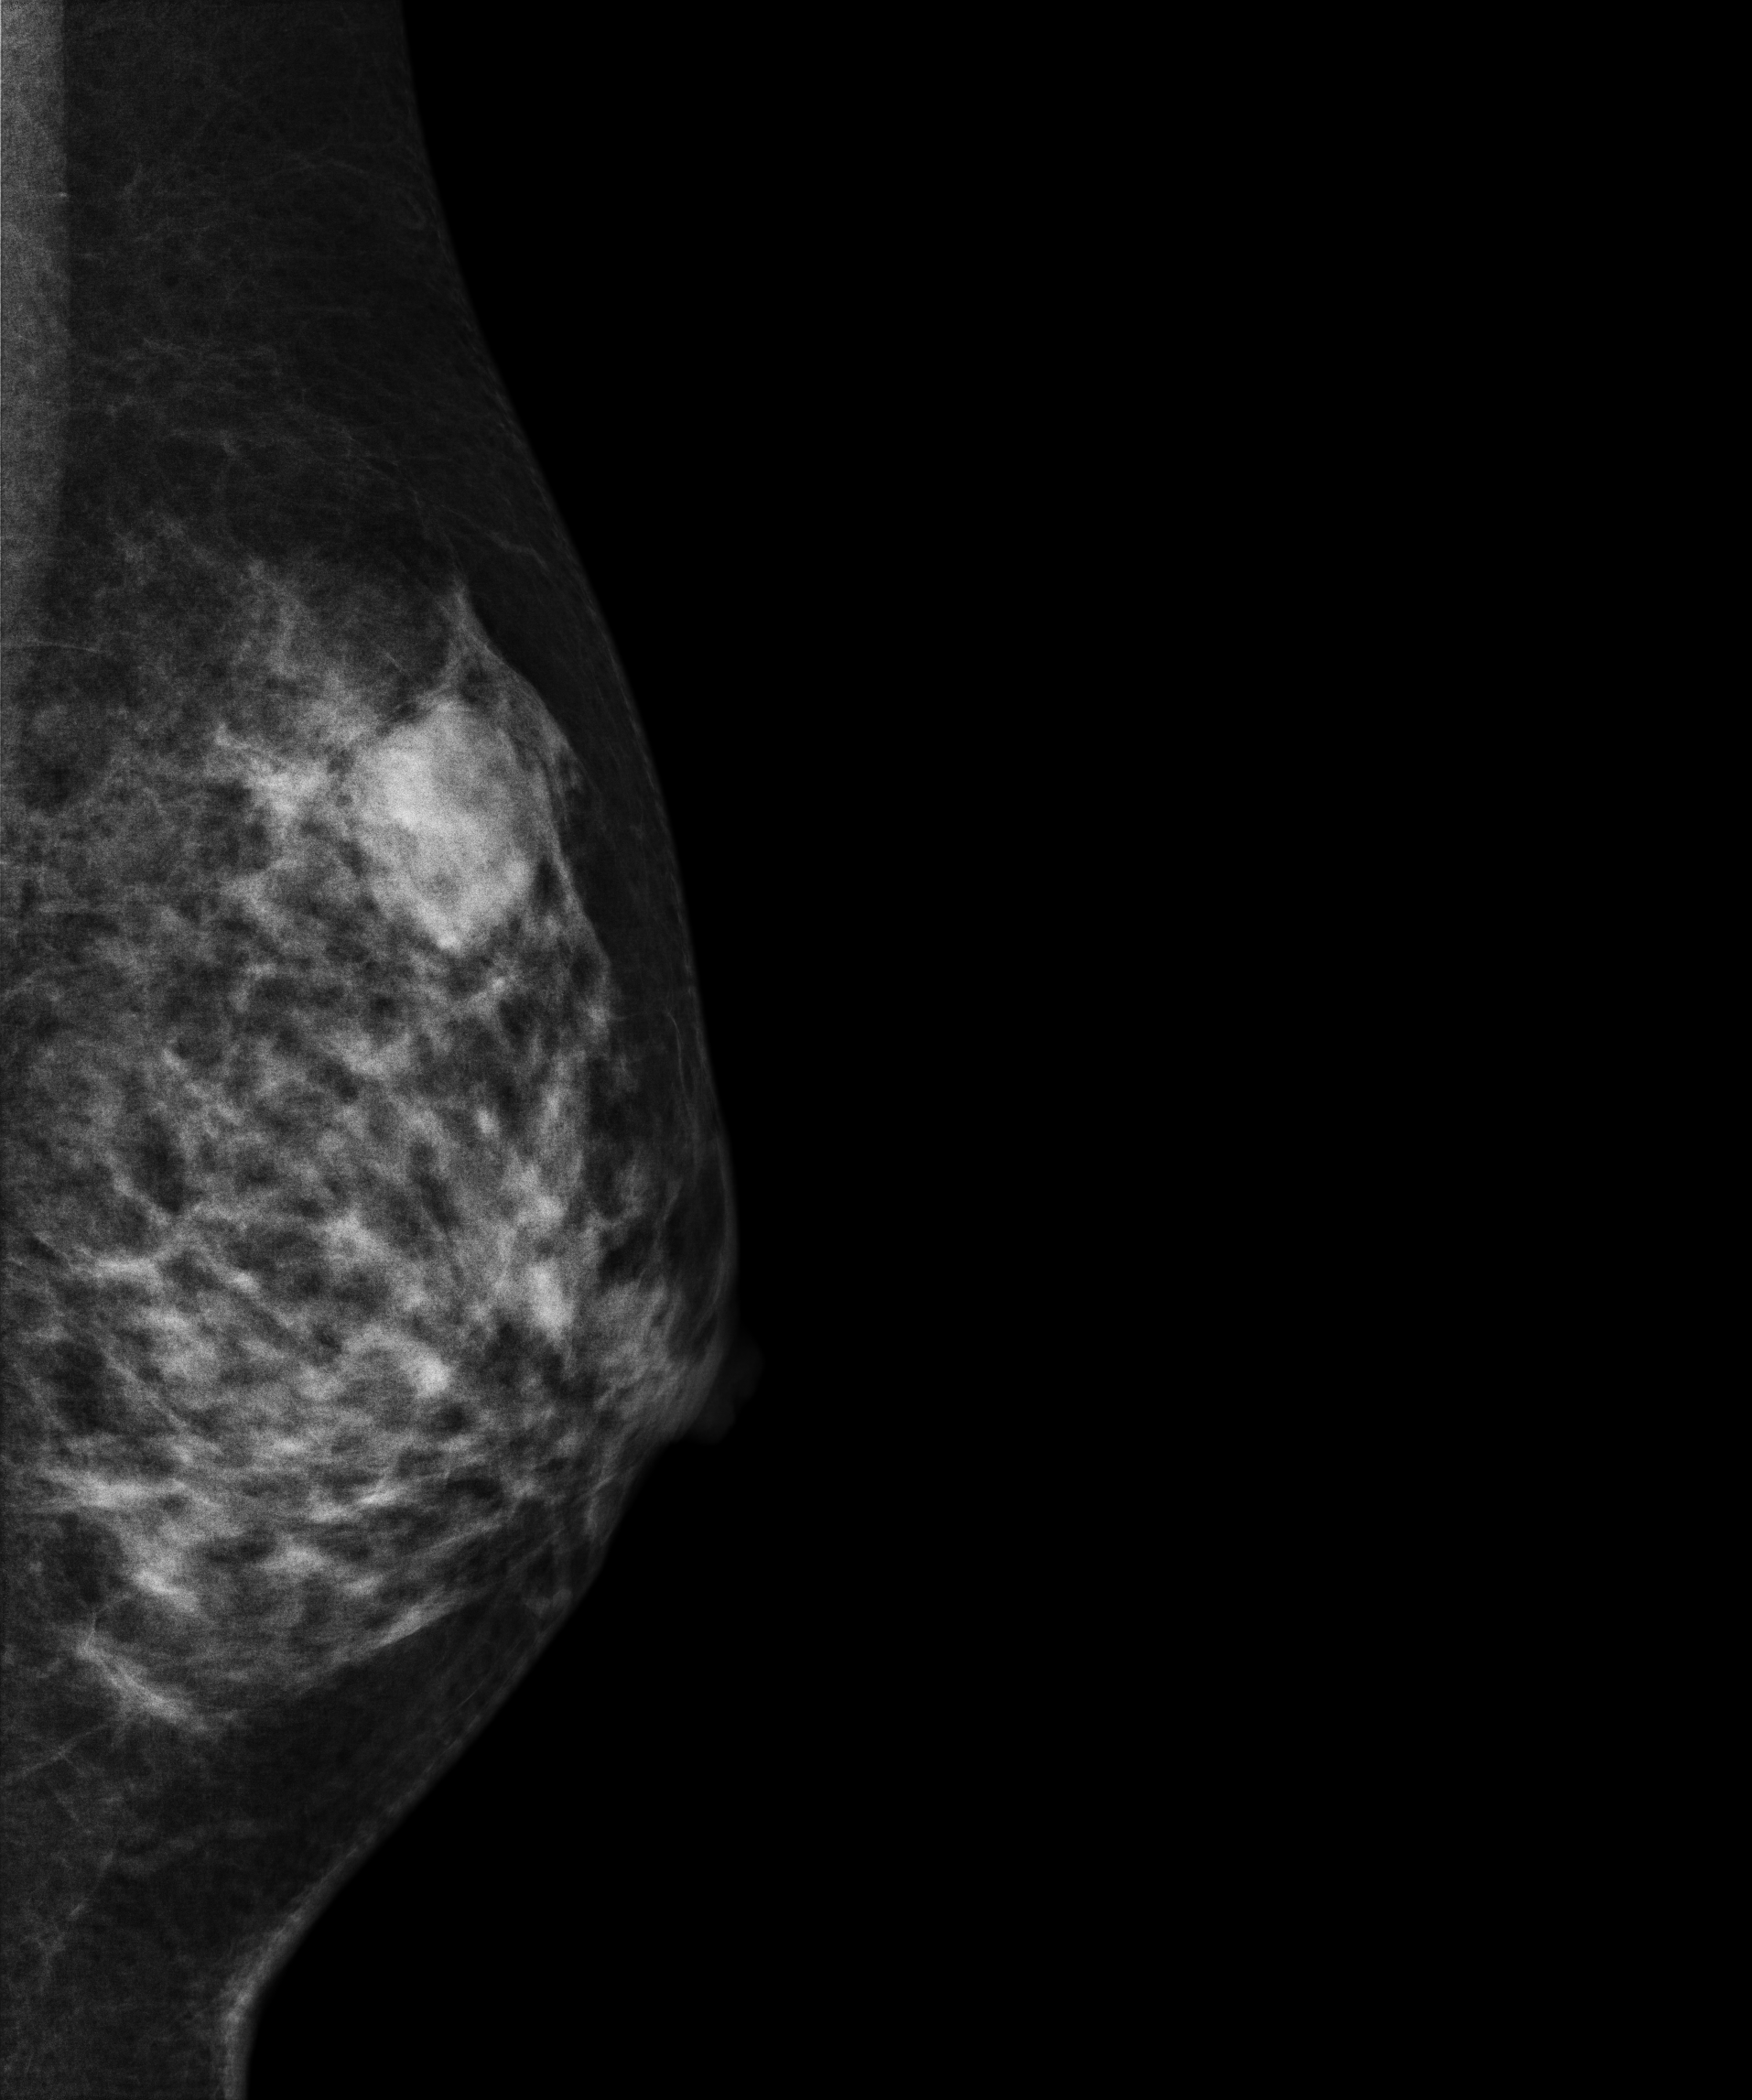
Digital mammography. Left breast, MLO projection. Patient age 37.
This breast has a mass, biopsy-proven benign.